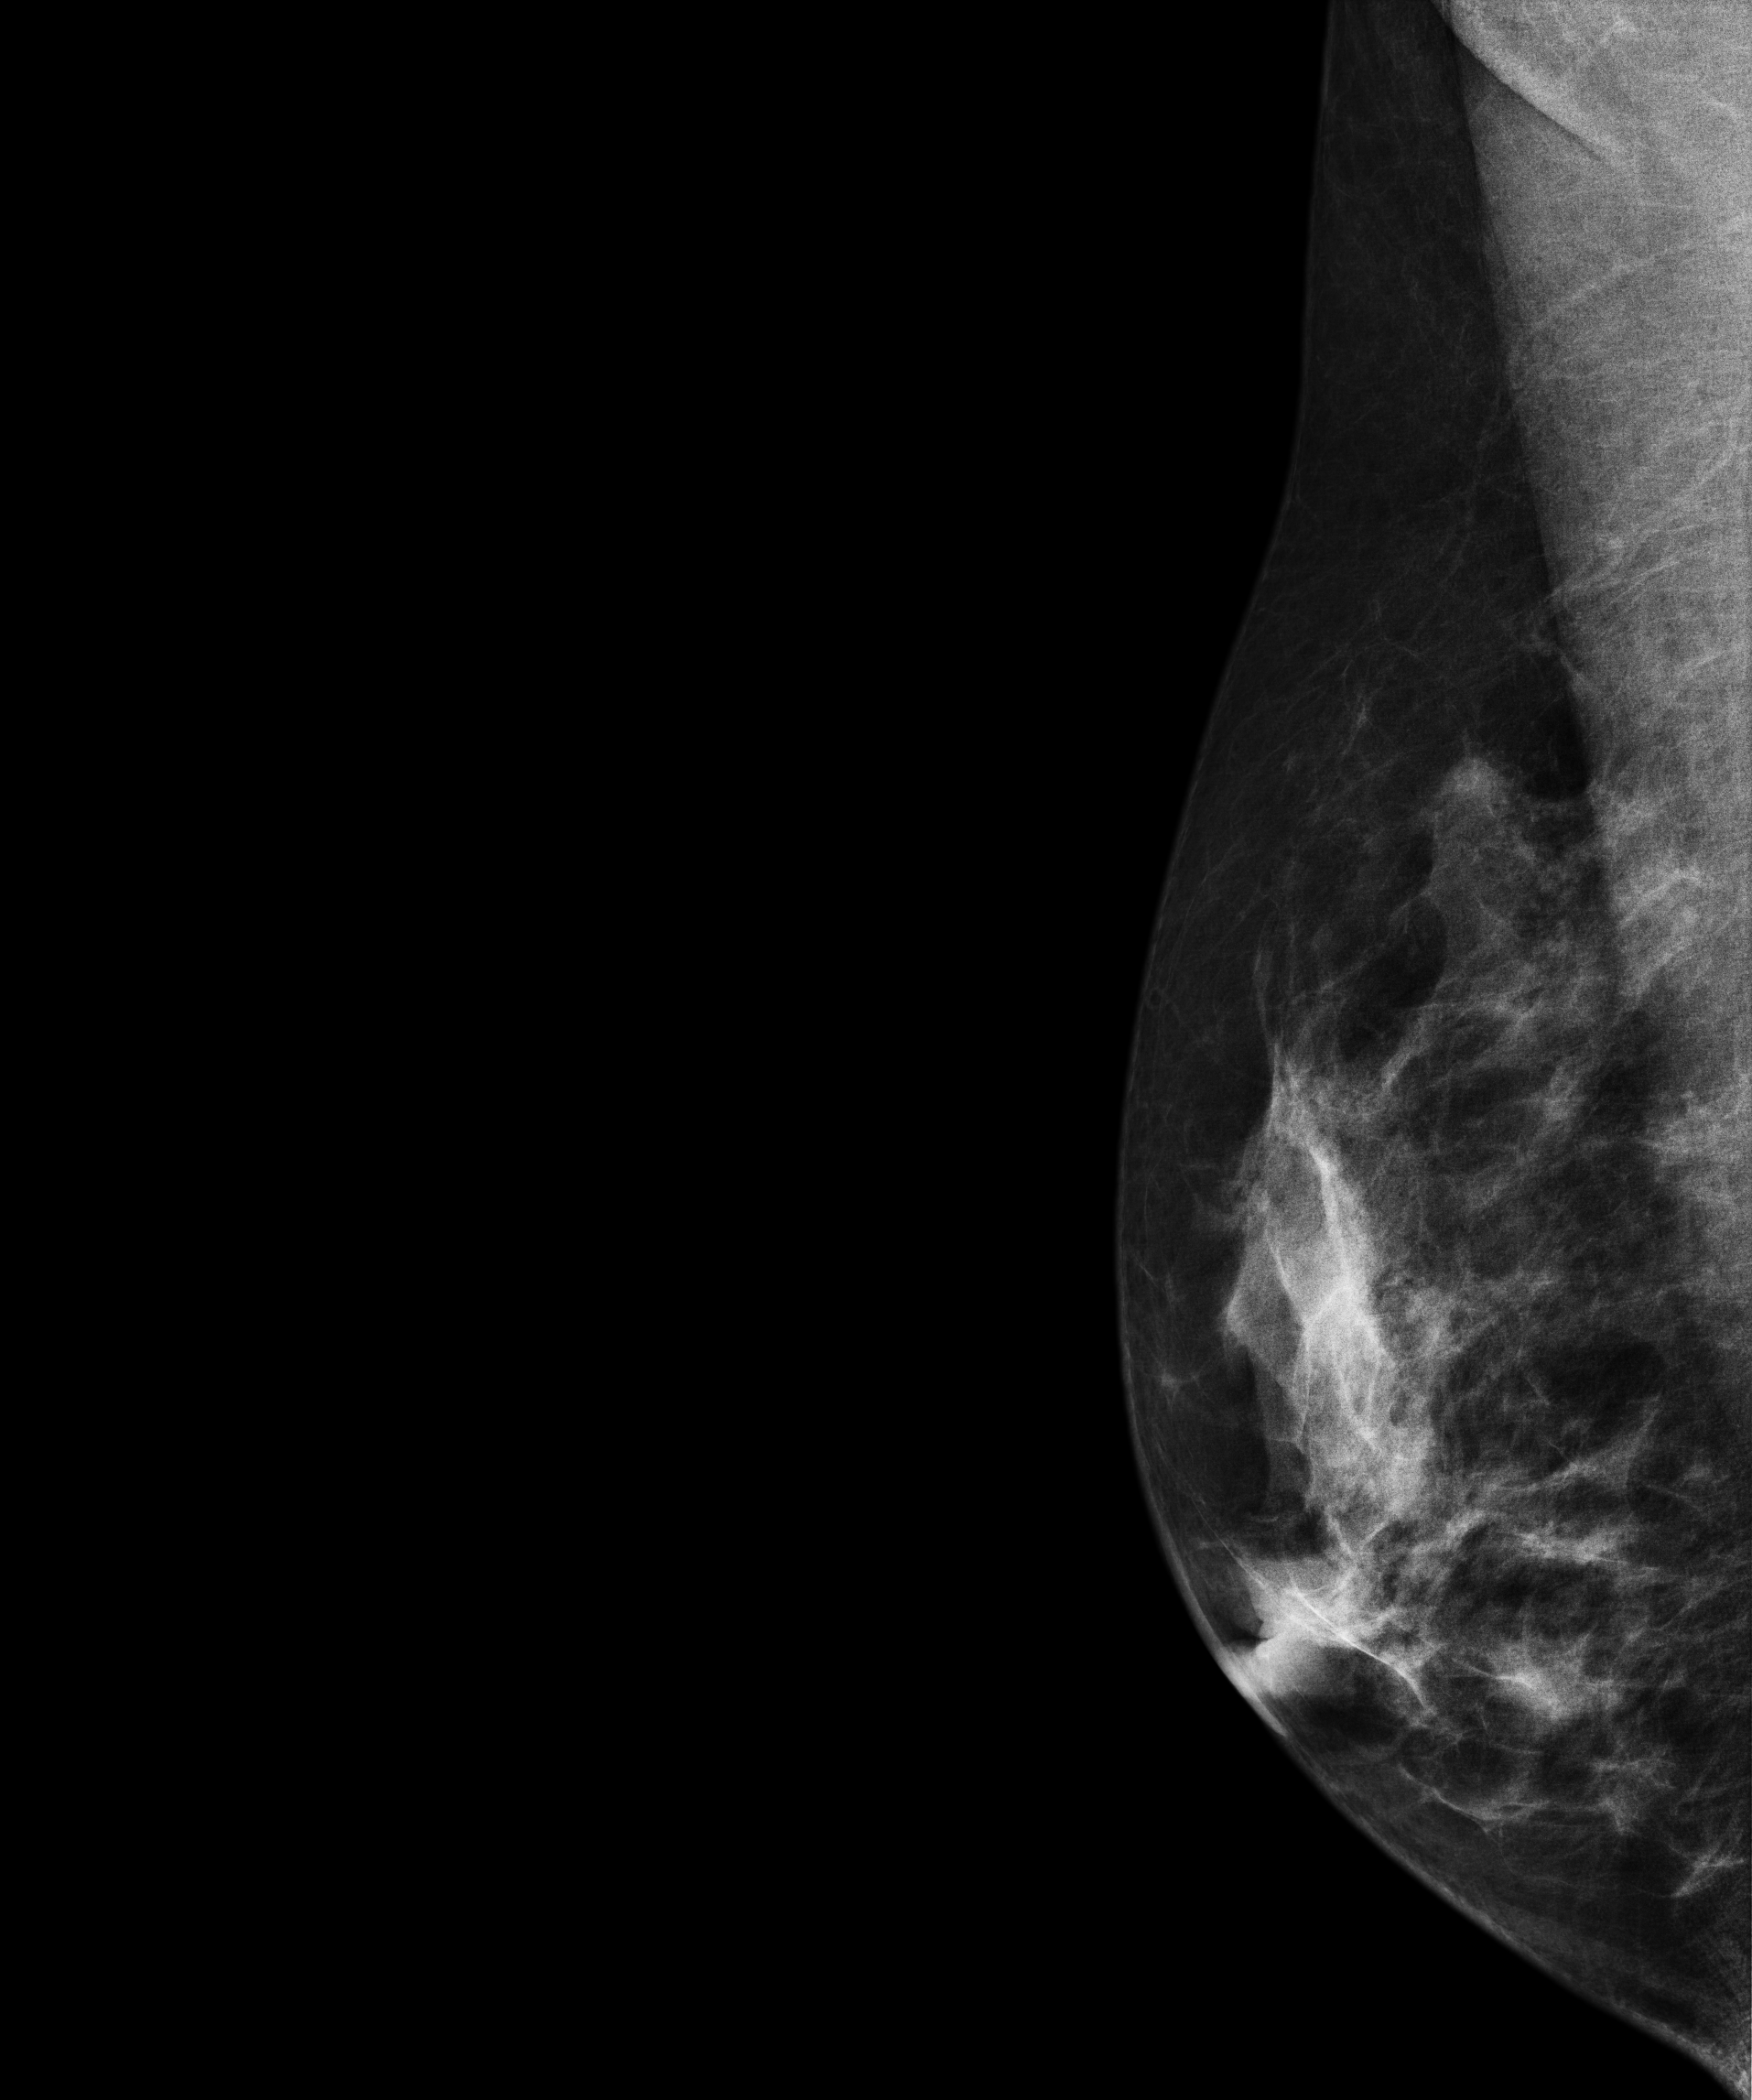
MLO mammogram of the right breast. Patient age 42.
Contralateral breast — no documented abnormality on this side.